Digital mammography. Right breast, MLO projection. 48 y/o patient.
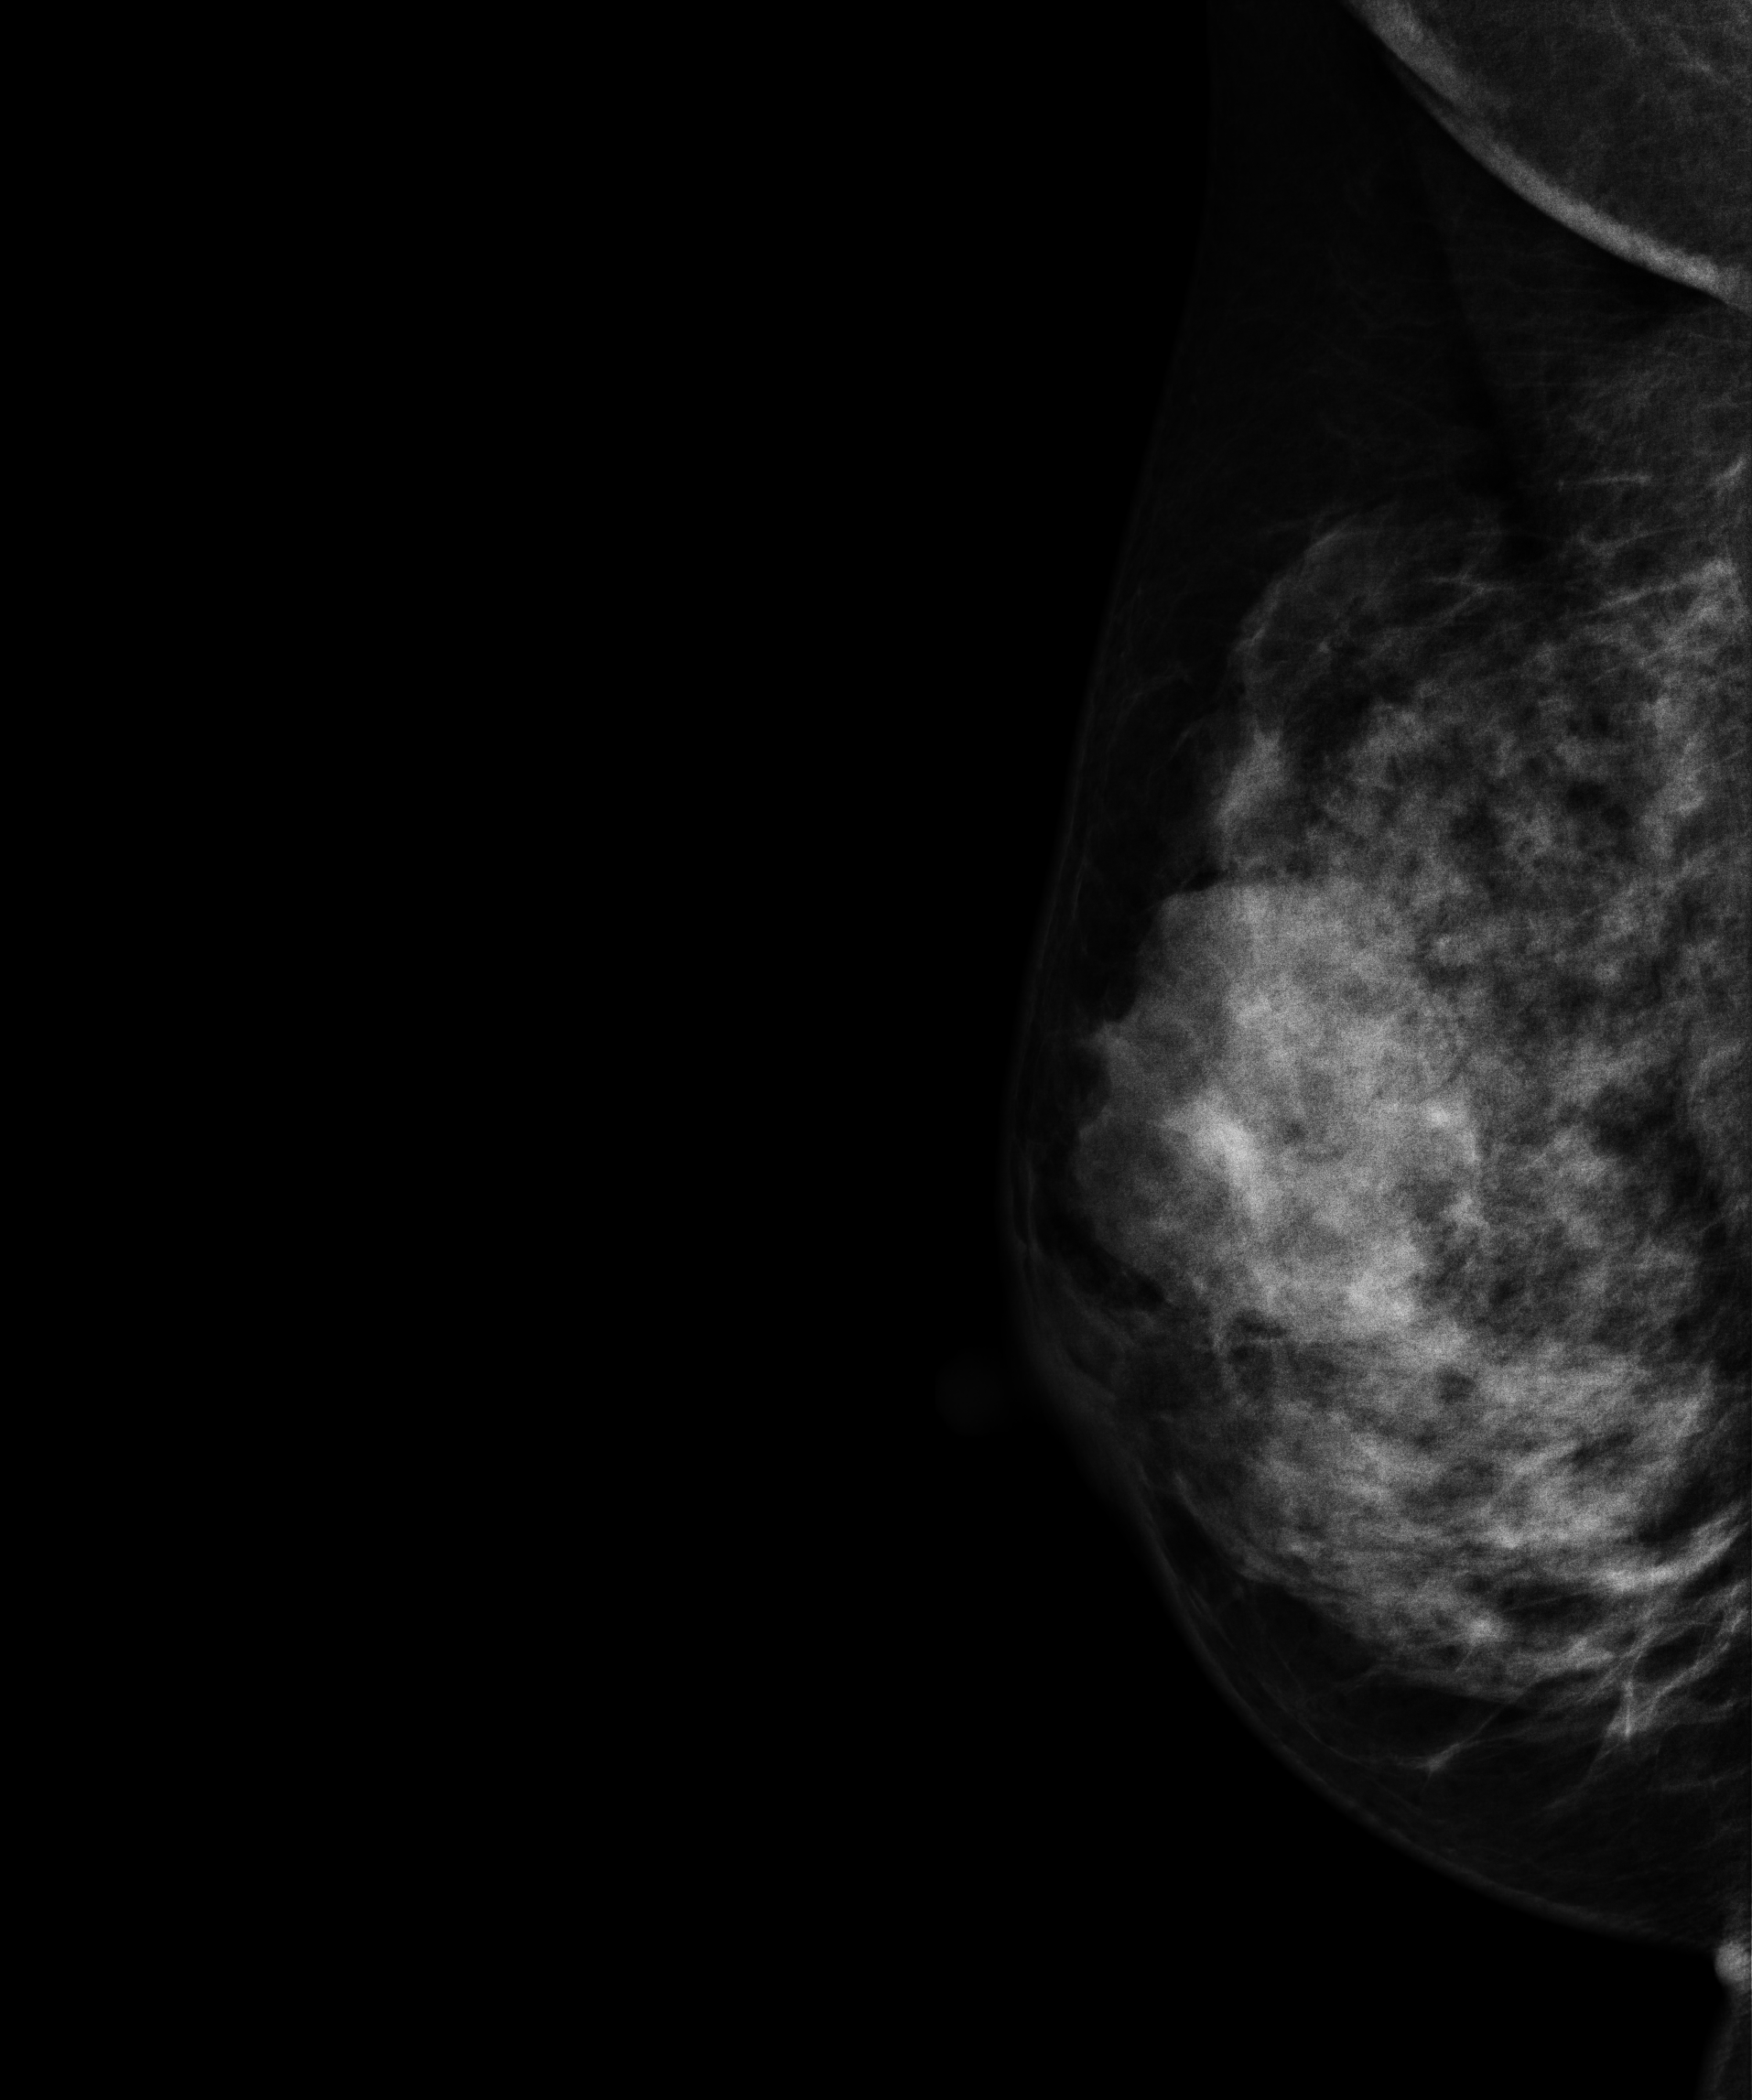
This breast has a mass, biopsy-confirmed malignant. Molecular subtype: luminal B.